Mammogram — left MLO. Patient age 43.
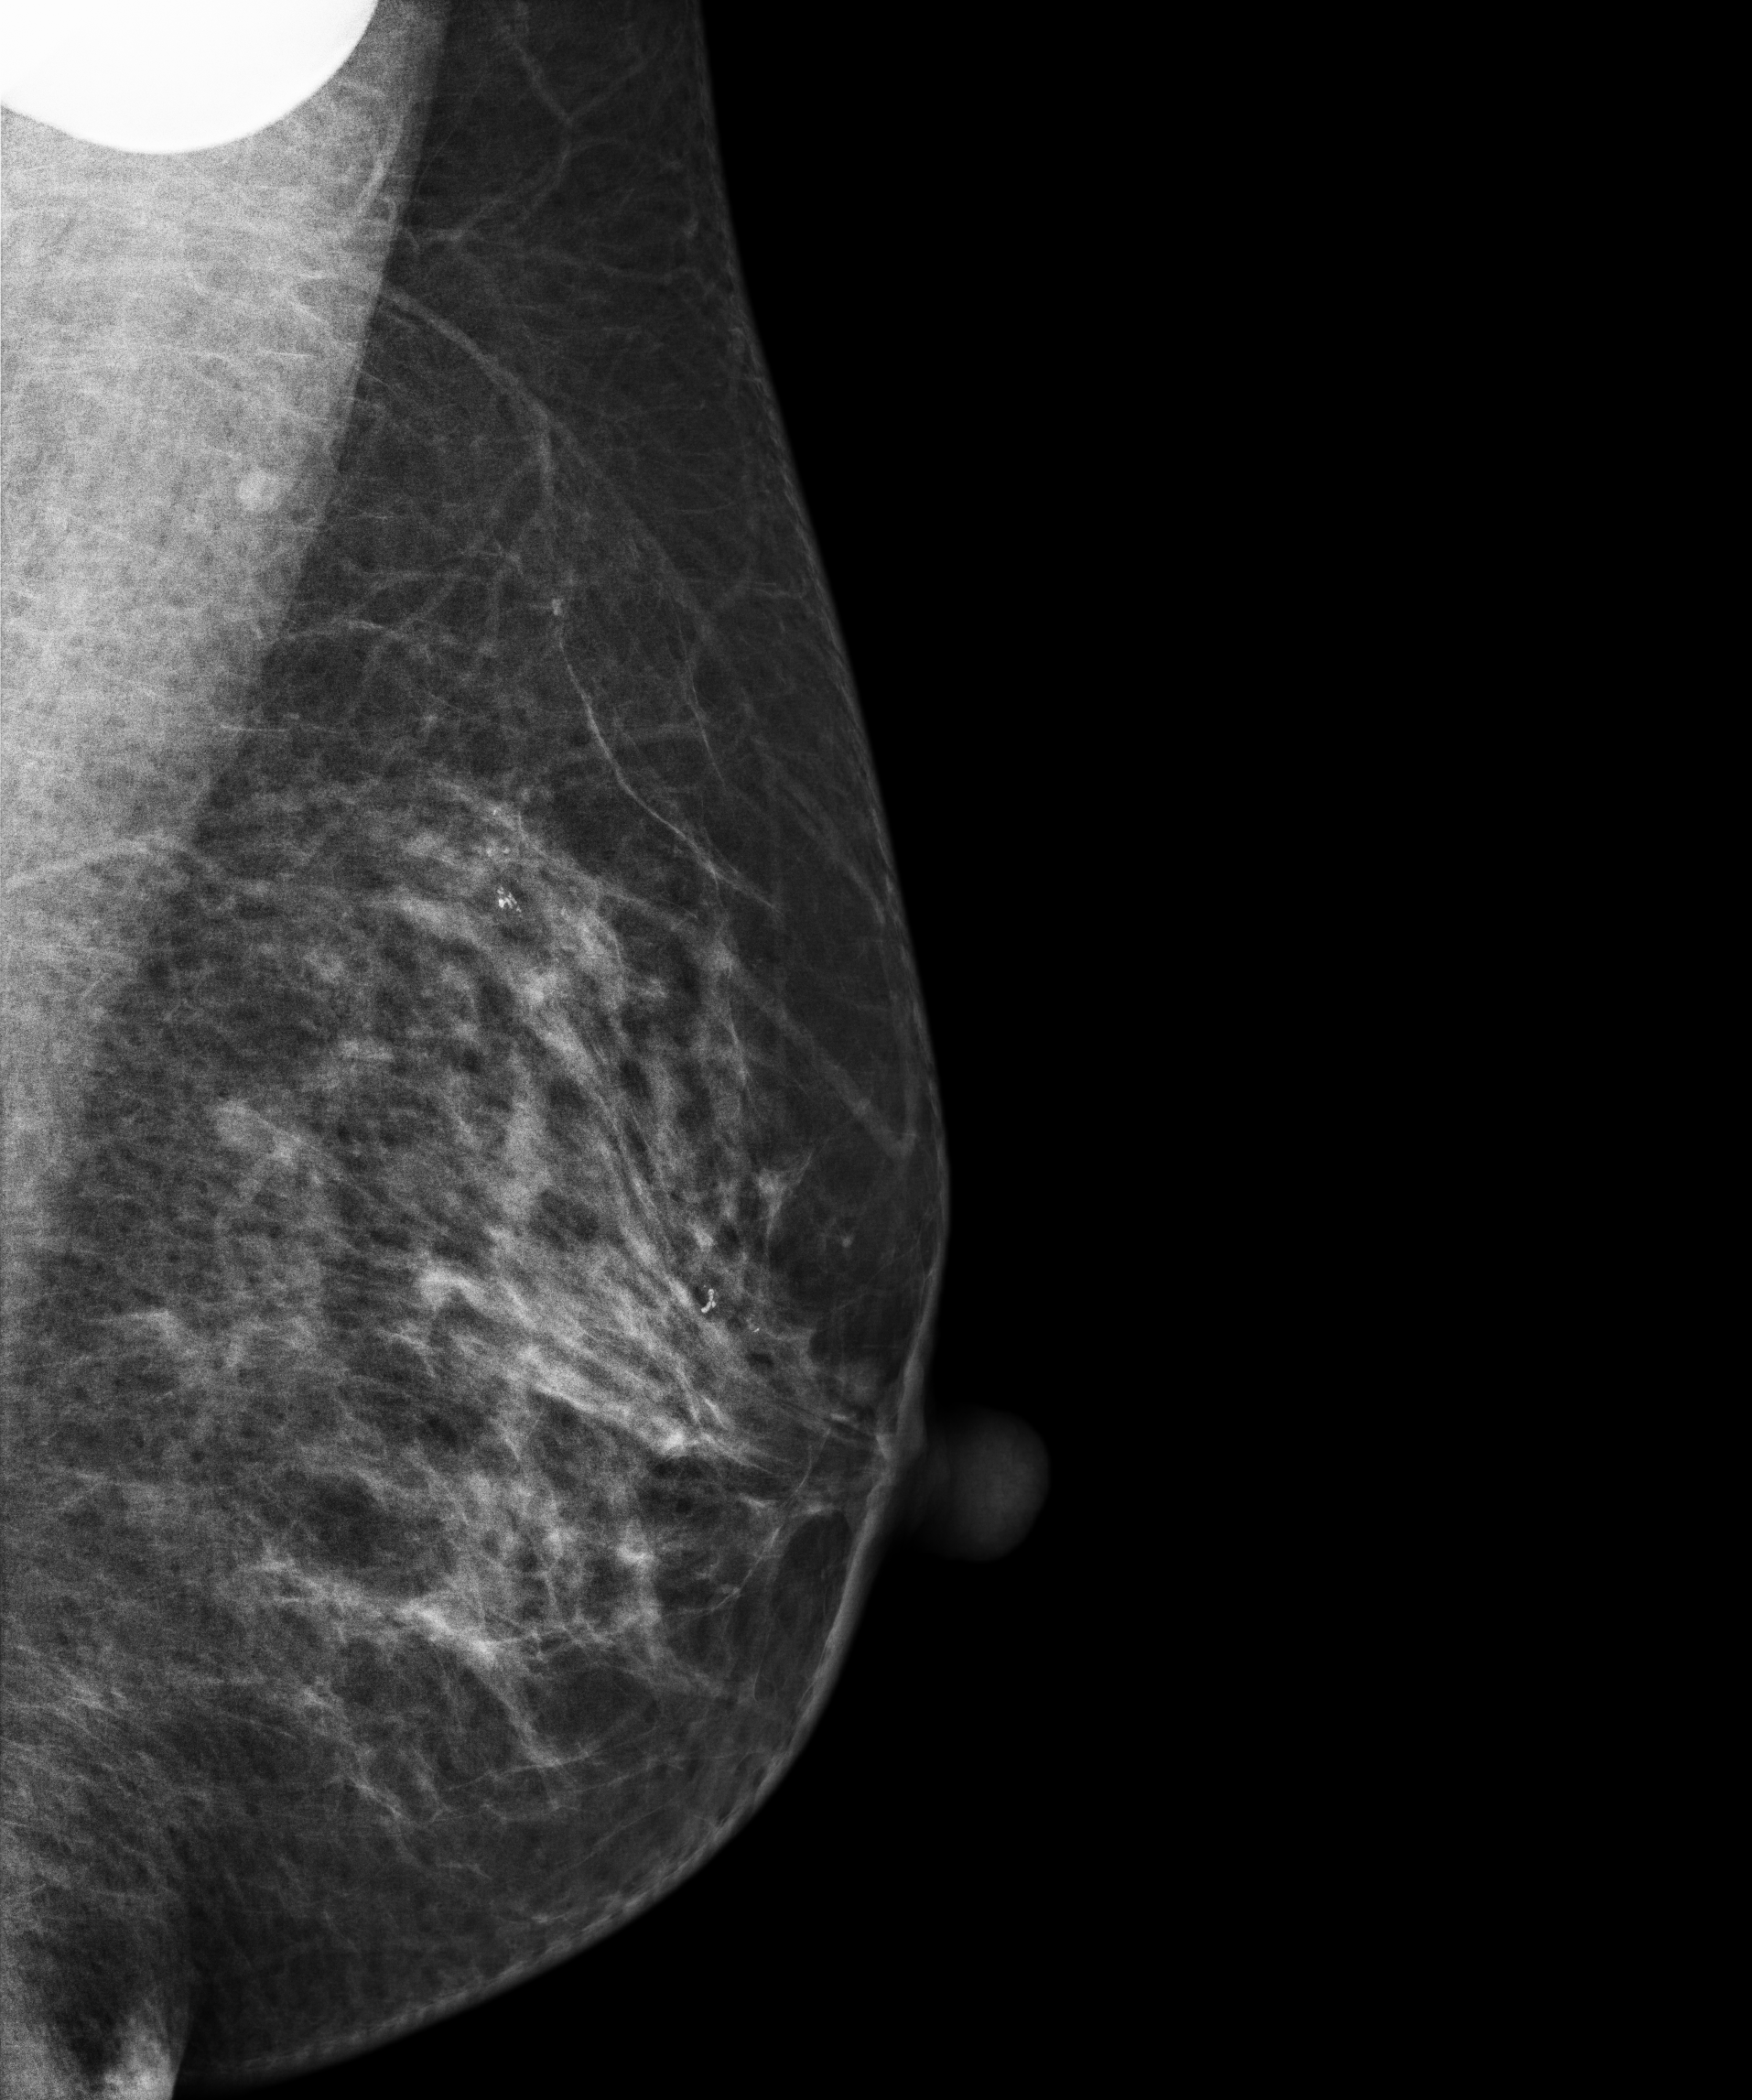
This breast has a mass and calcifications, histologically confirmed malignant.